Mammogram — left cranio-caudal. Patient age 41.
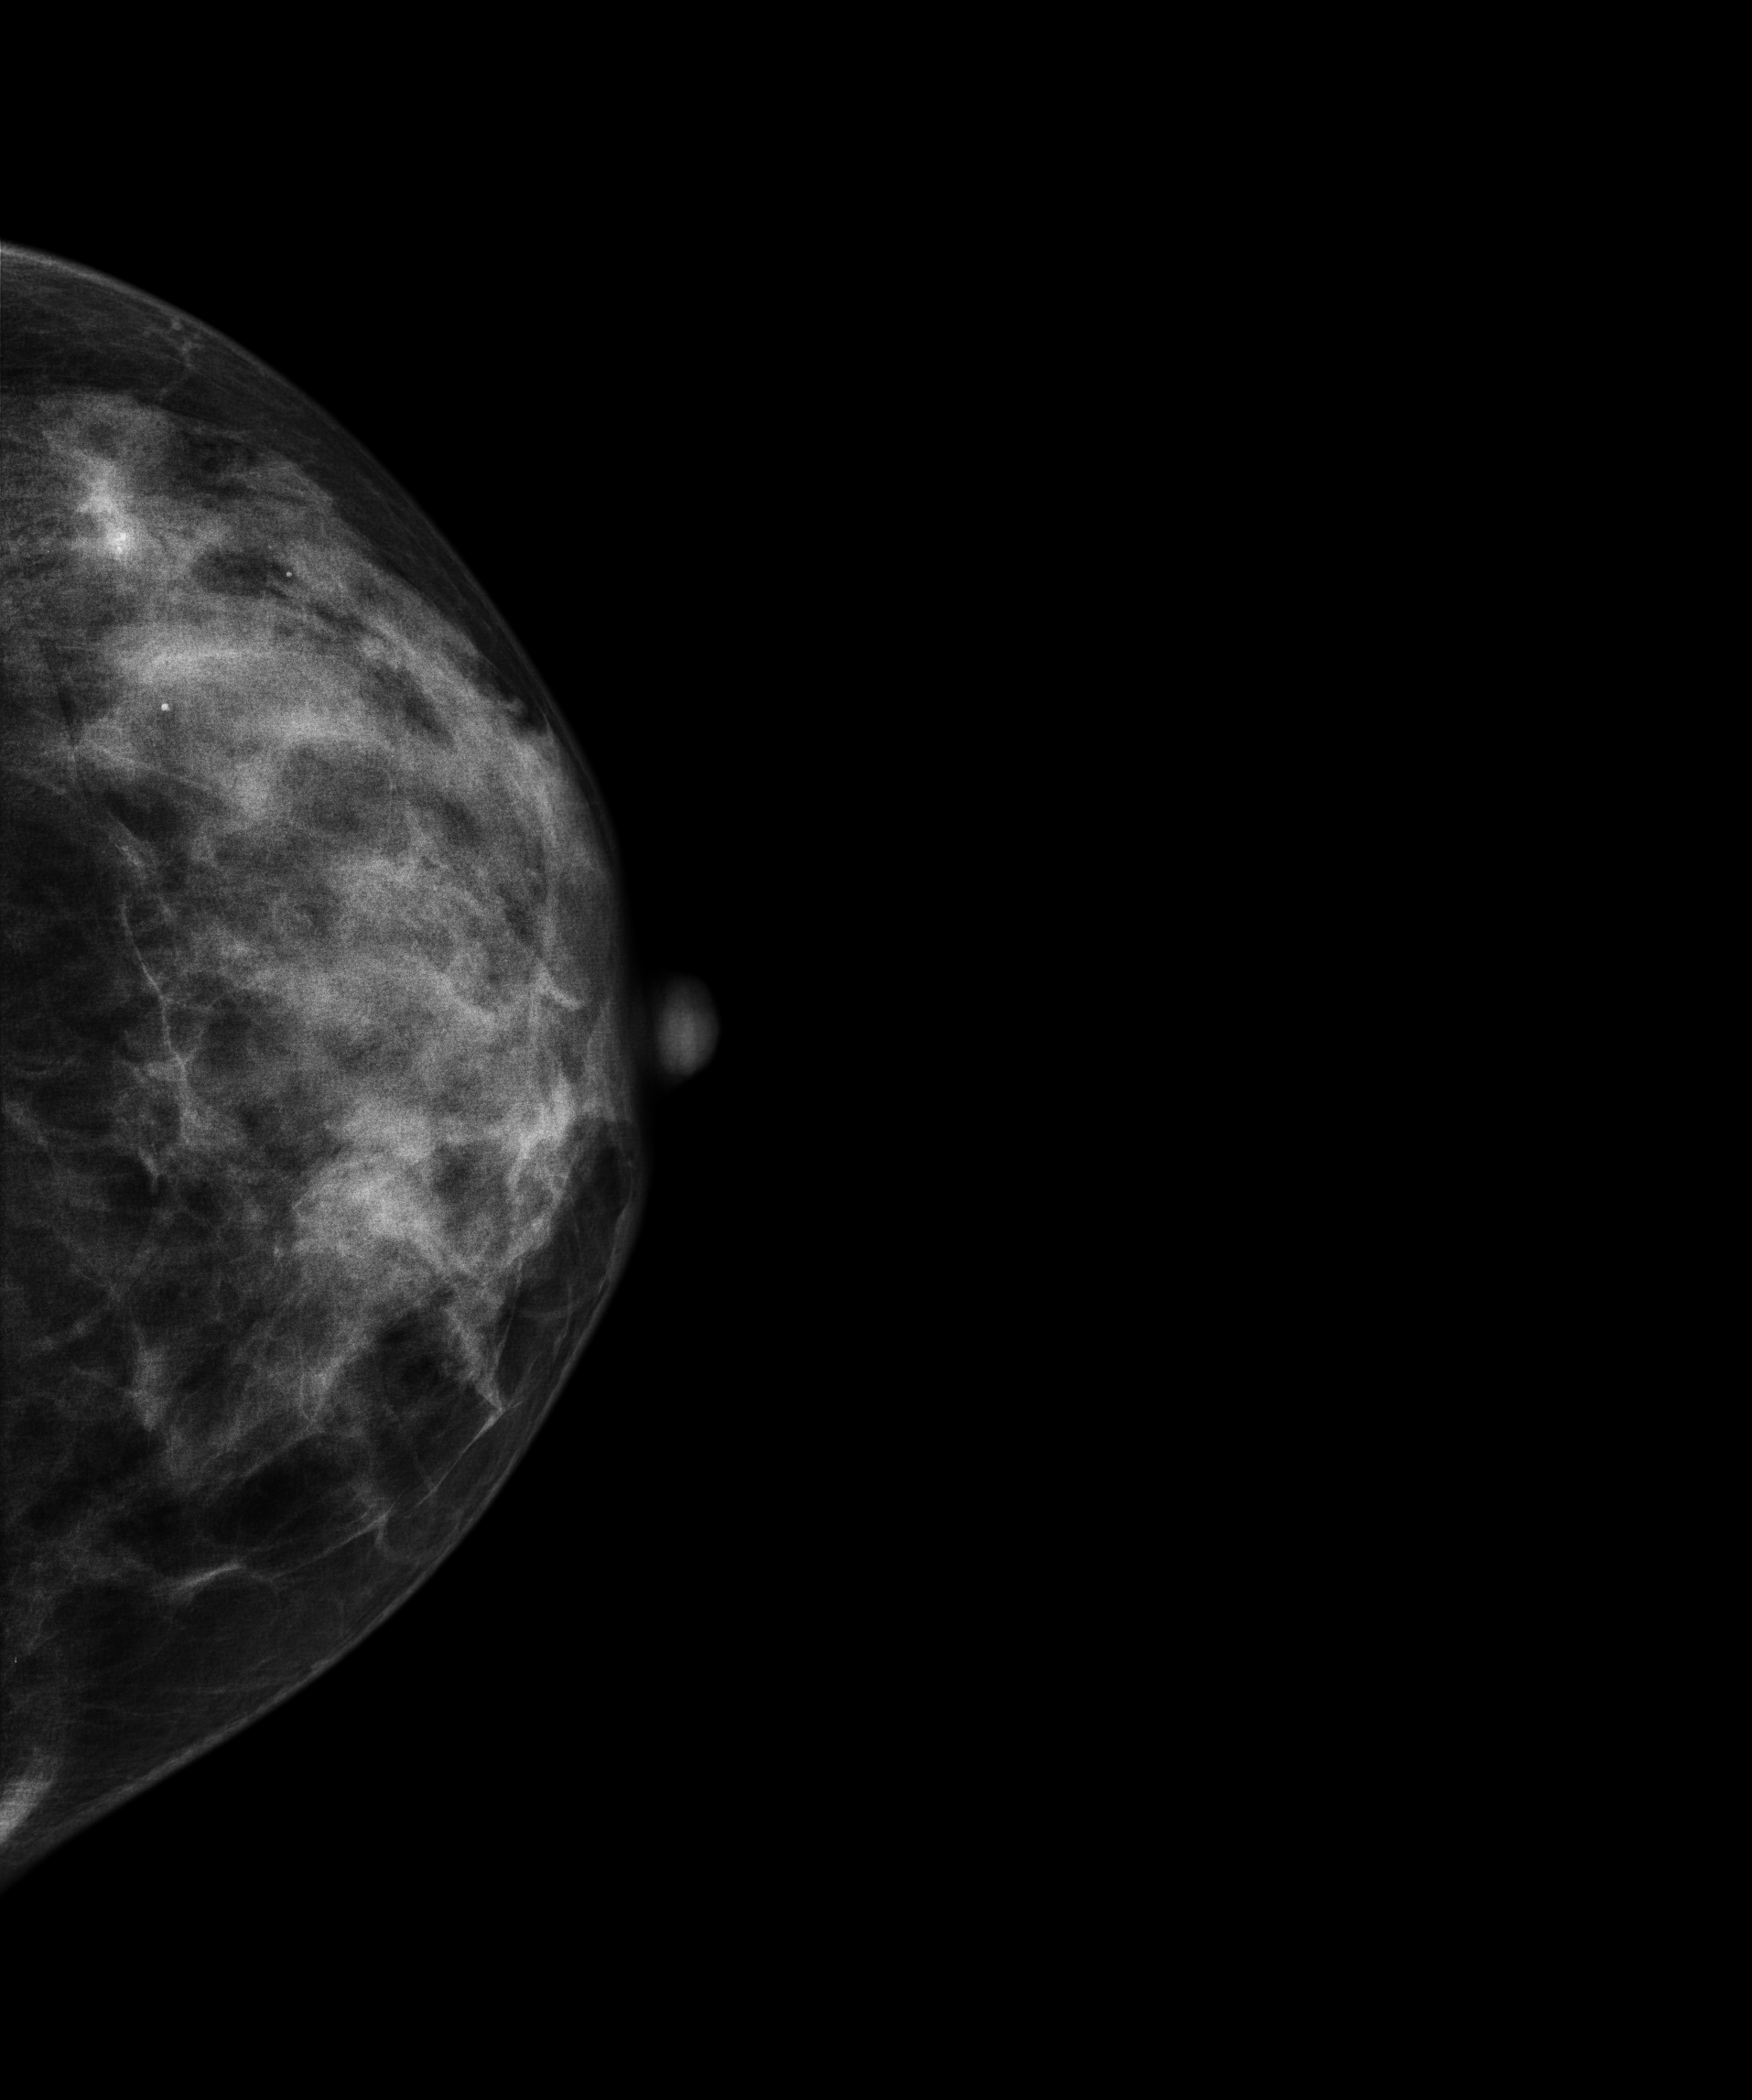
This breast has a mass and calcifications, histologically confirmed malignant. Molecular subtype: luminal B.